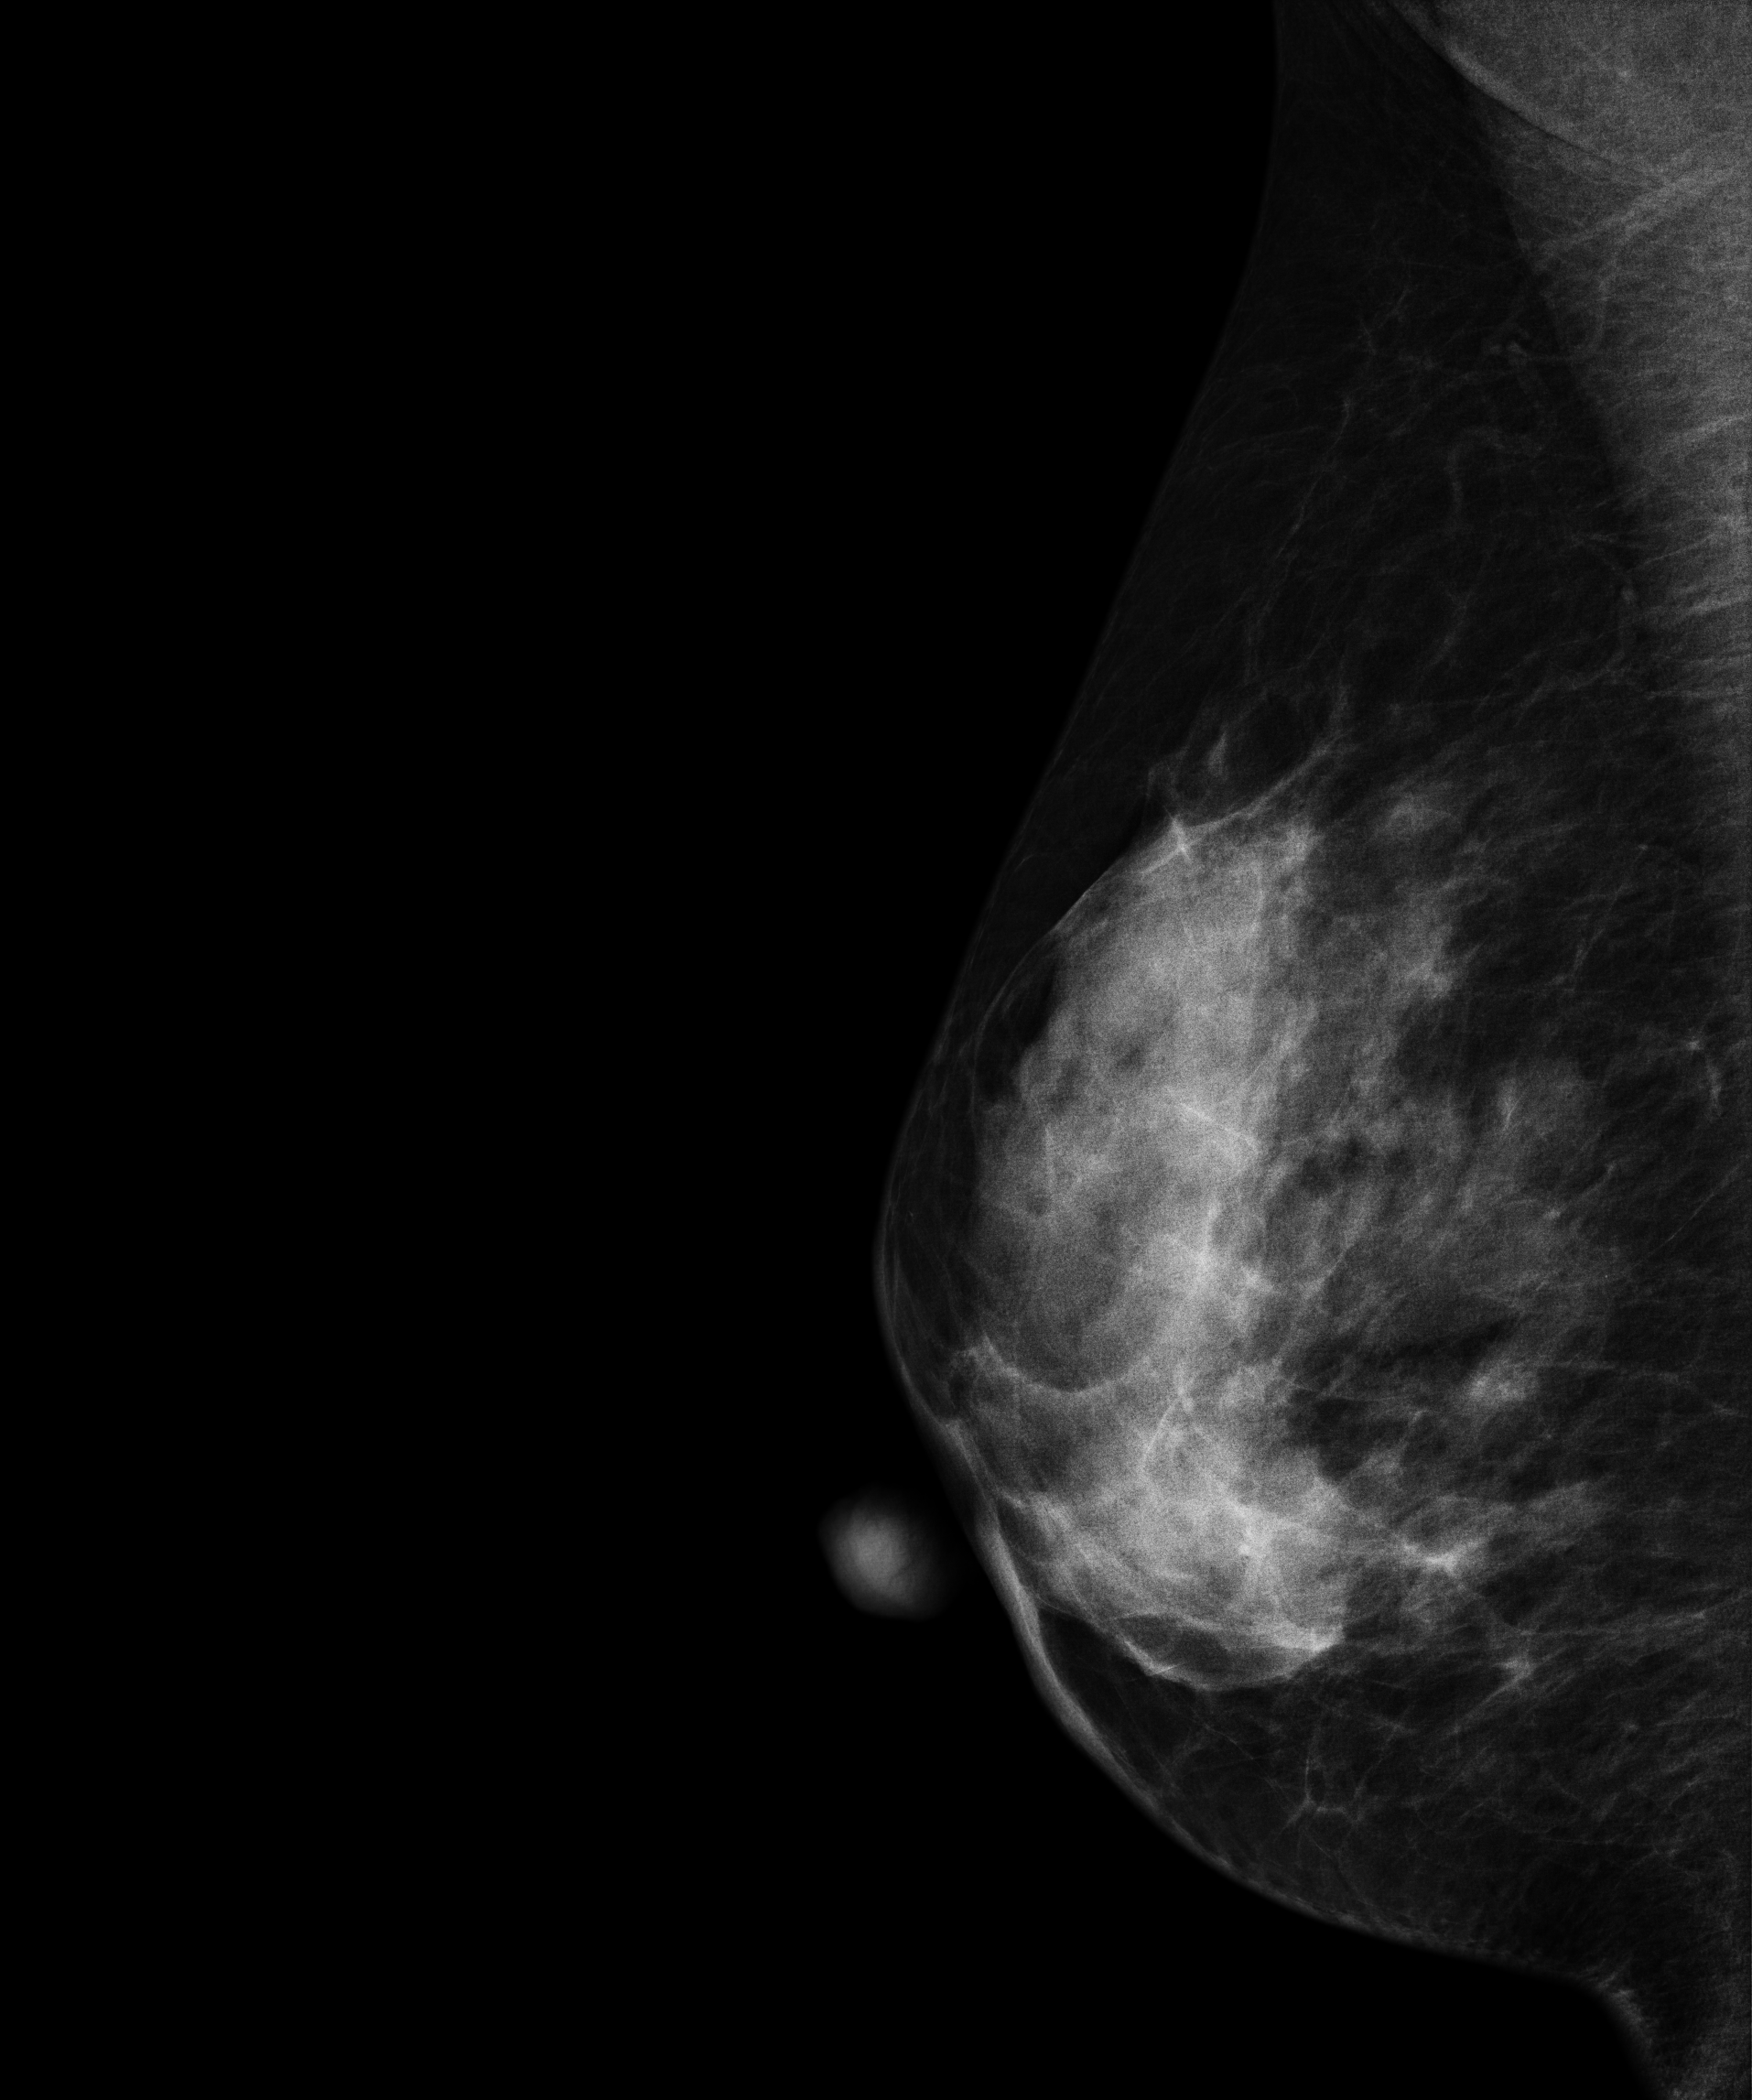
Medio-lateral oblique mammogram of the right breast. 41-year-old patient.
Contralateral breast — no documented abnormality on this side.